Digital mammography. Left breast, MLO projection. Patient age 32.
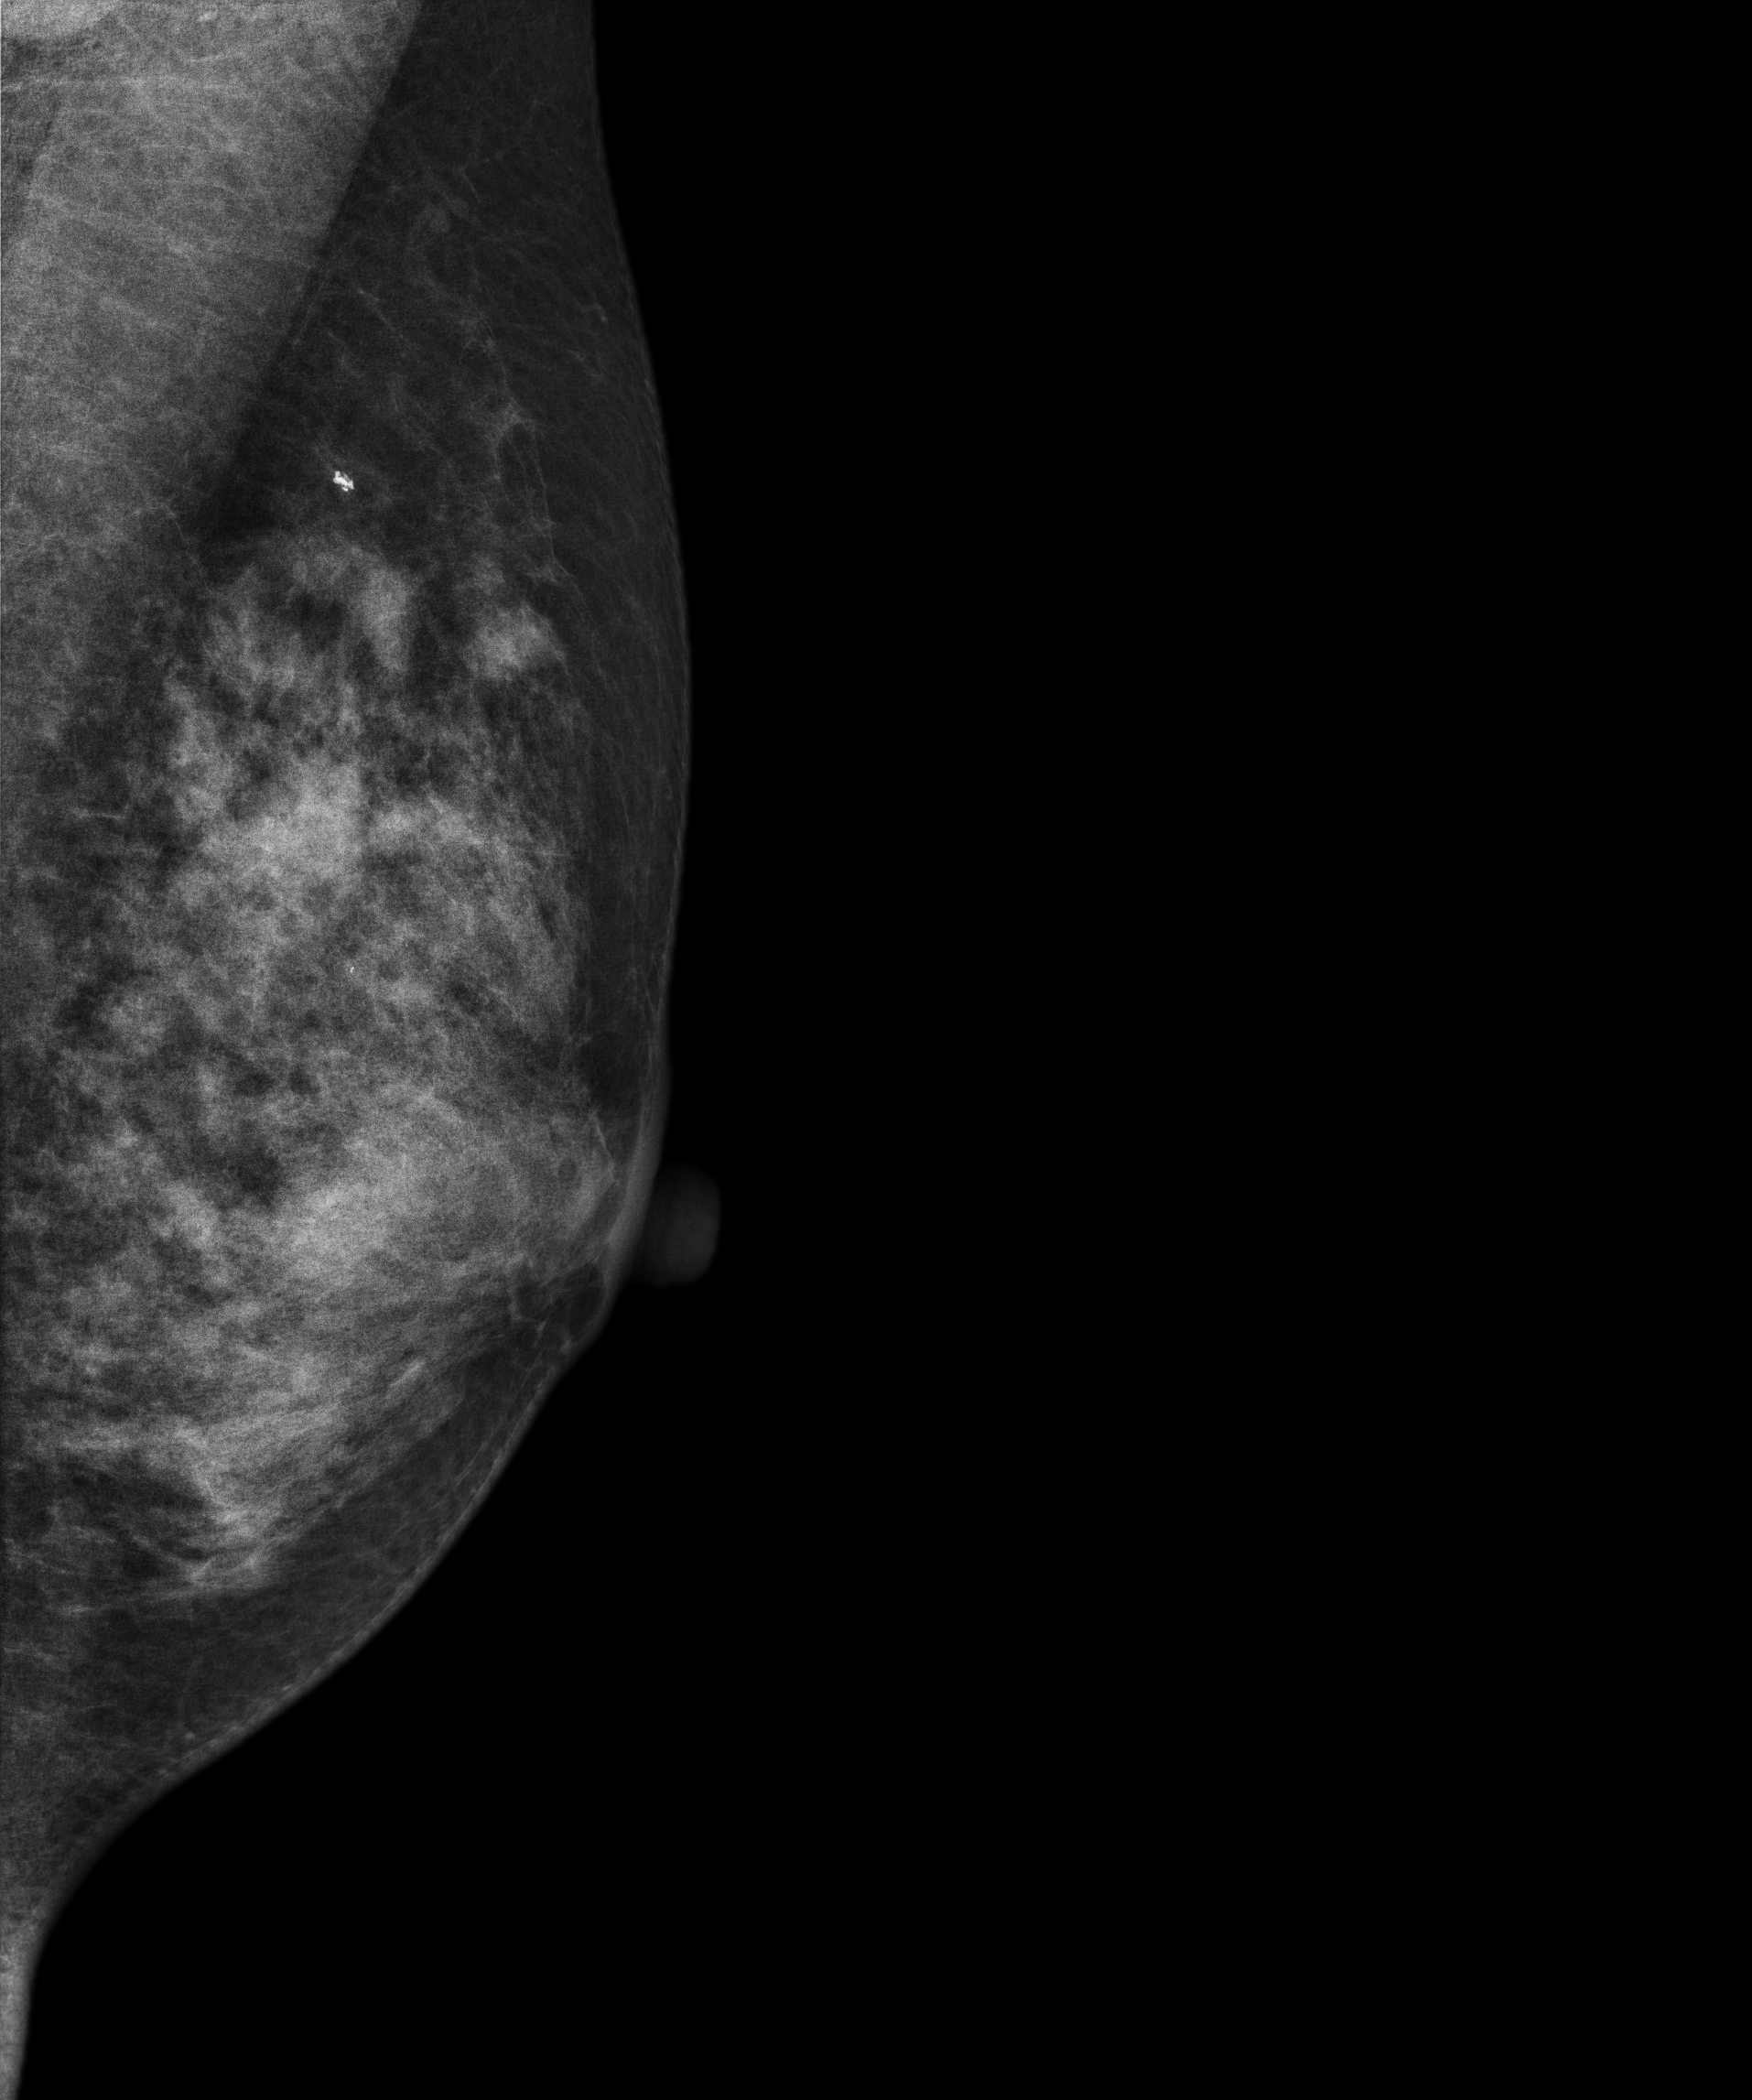
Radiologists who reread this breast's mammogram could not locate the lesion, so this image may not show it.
This breast has a mass, pathology-confirmed malignant. Molecular subtype: HER2-enriched.